MLO mammogram of the right breast. 48 y/o patient.
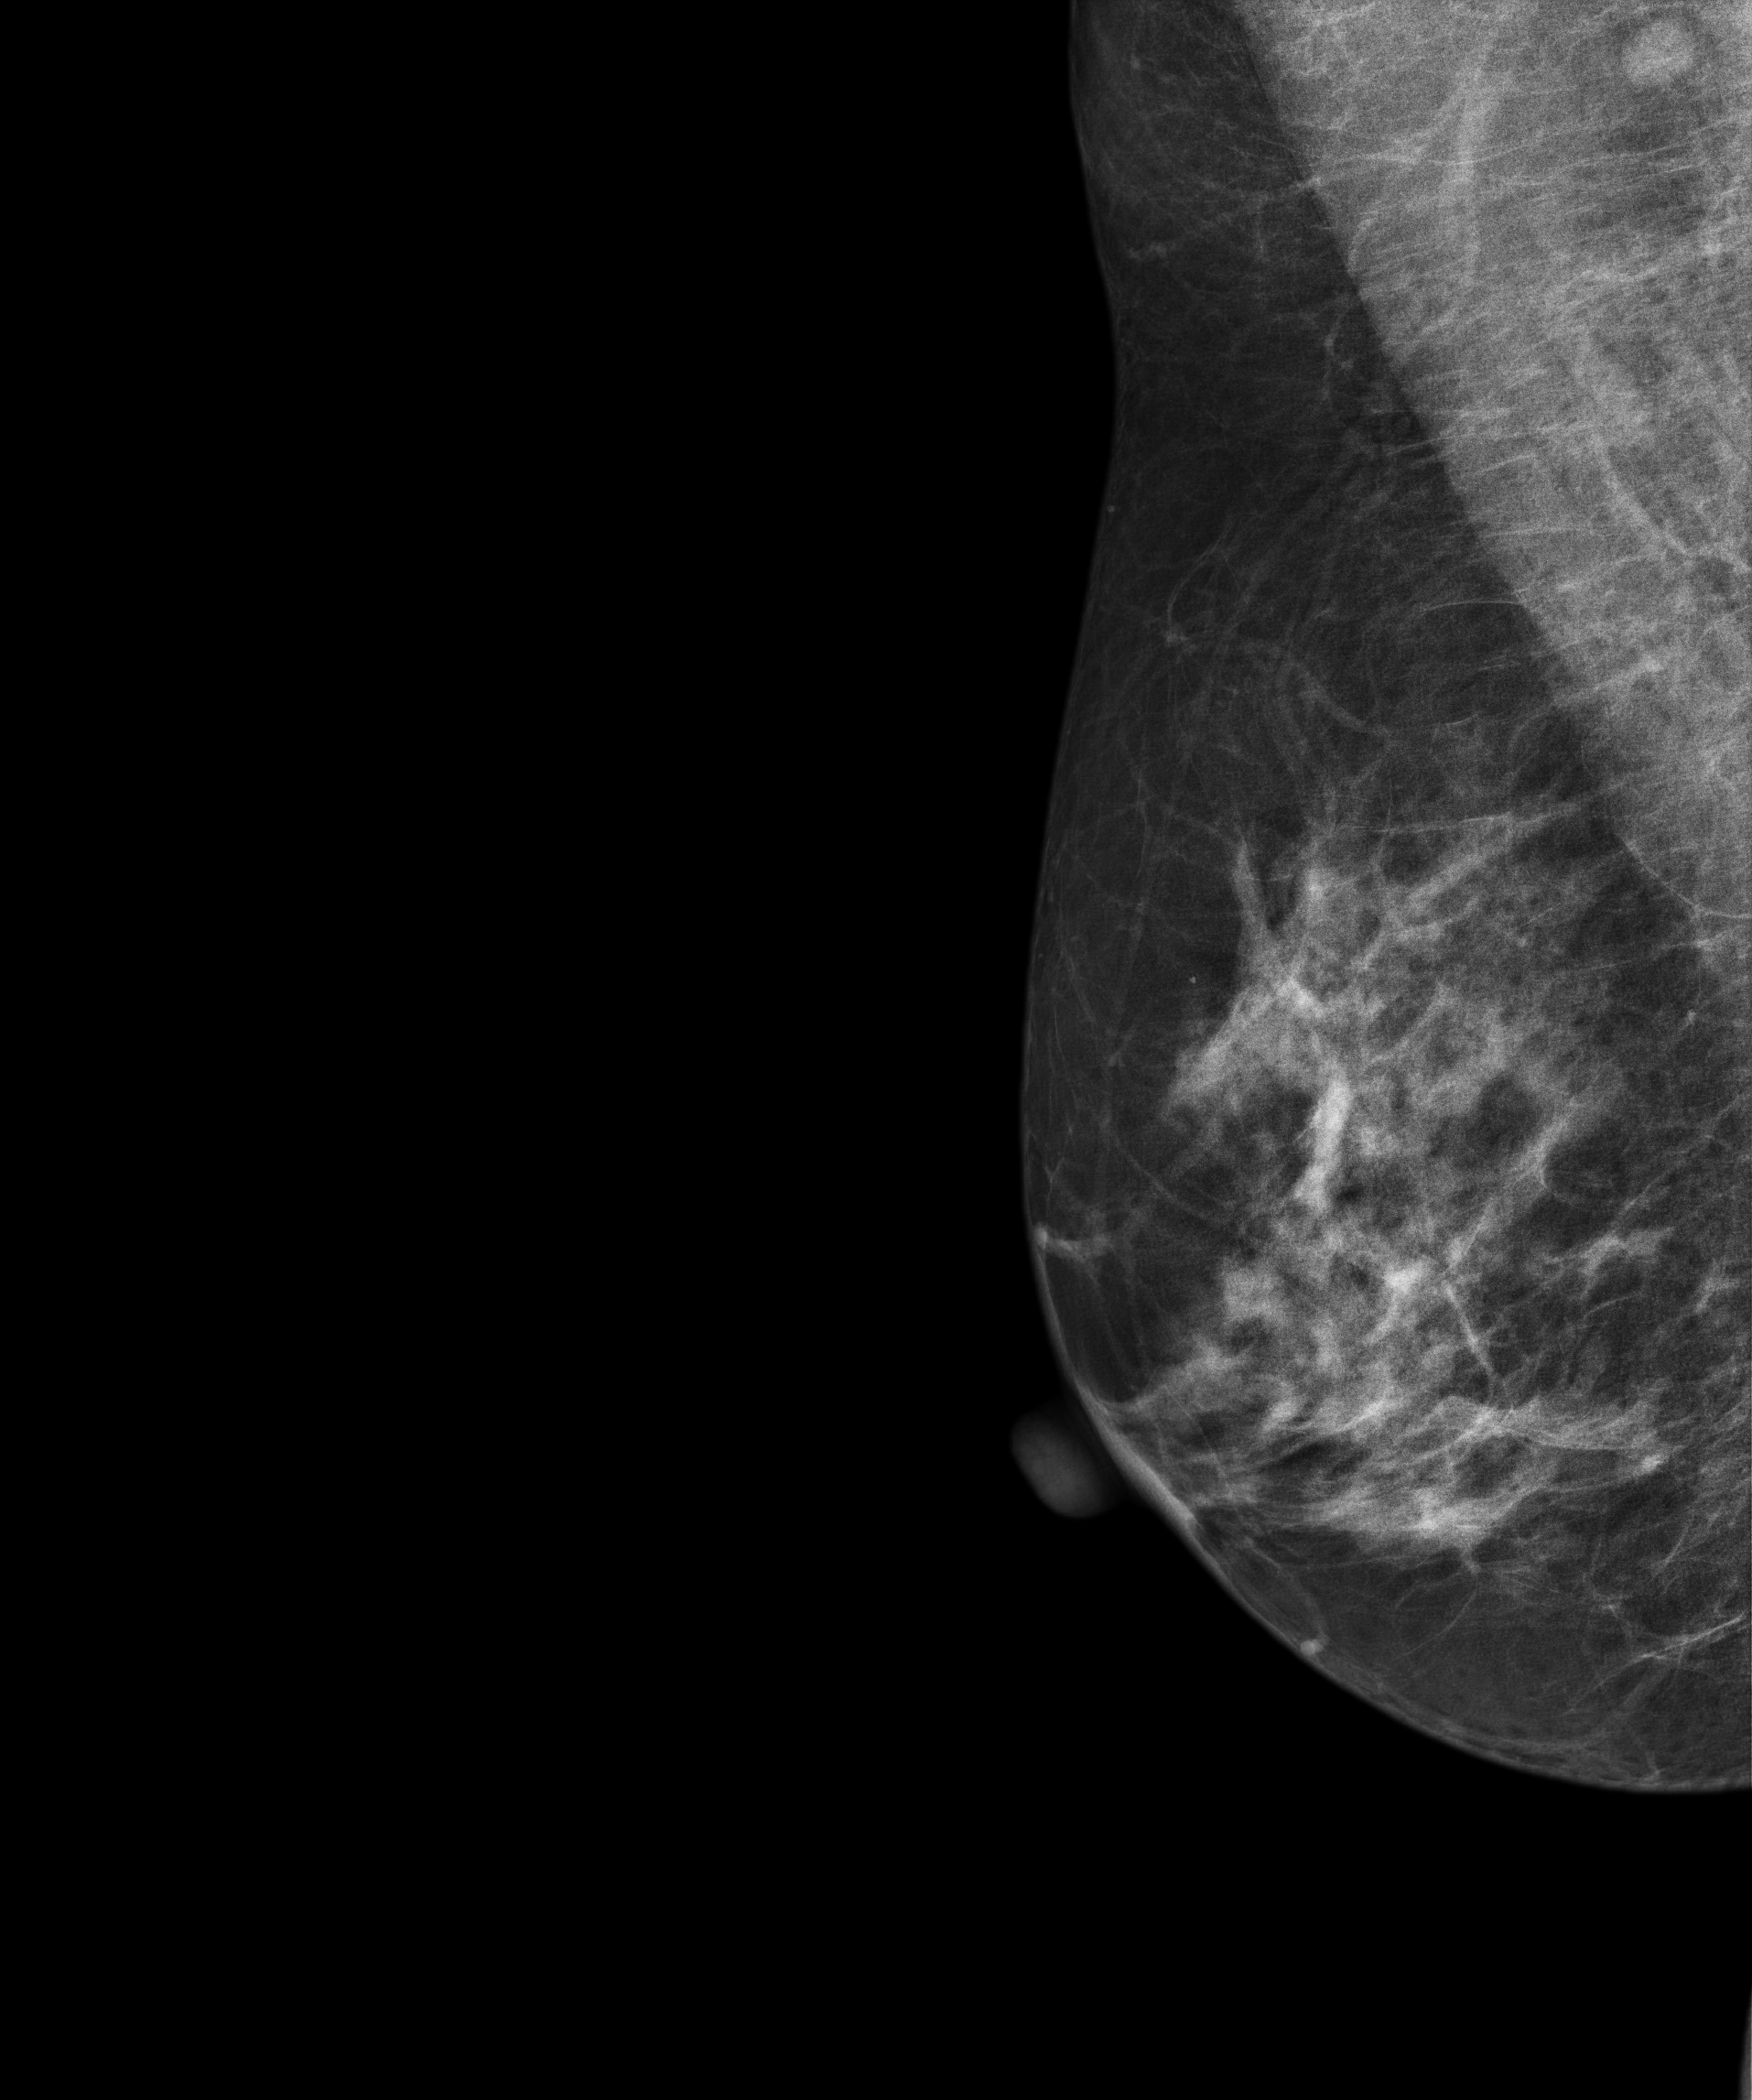
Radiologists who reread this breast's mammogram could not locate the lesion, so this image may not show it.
This breast has a mass, histologically confirmed benign.